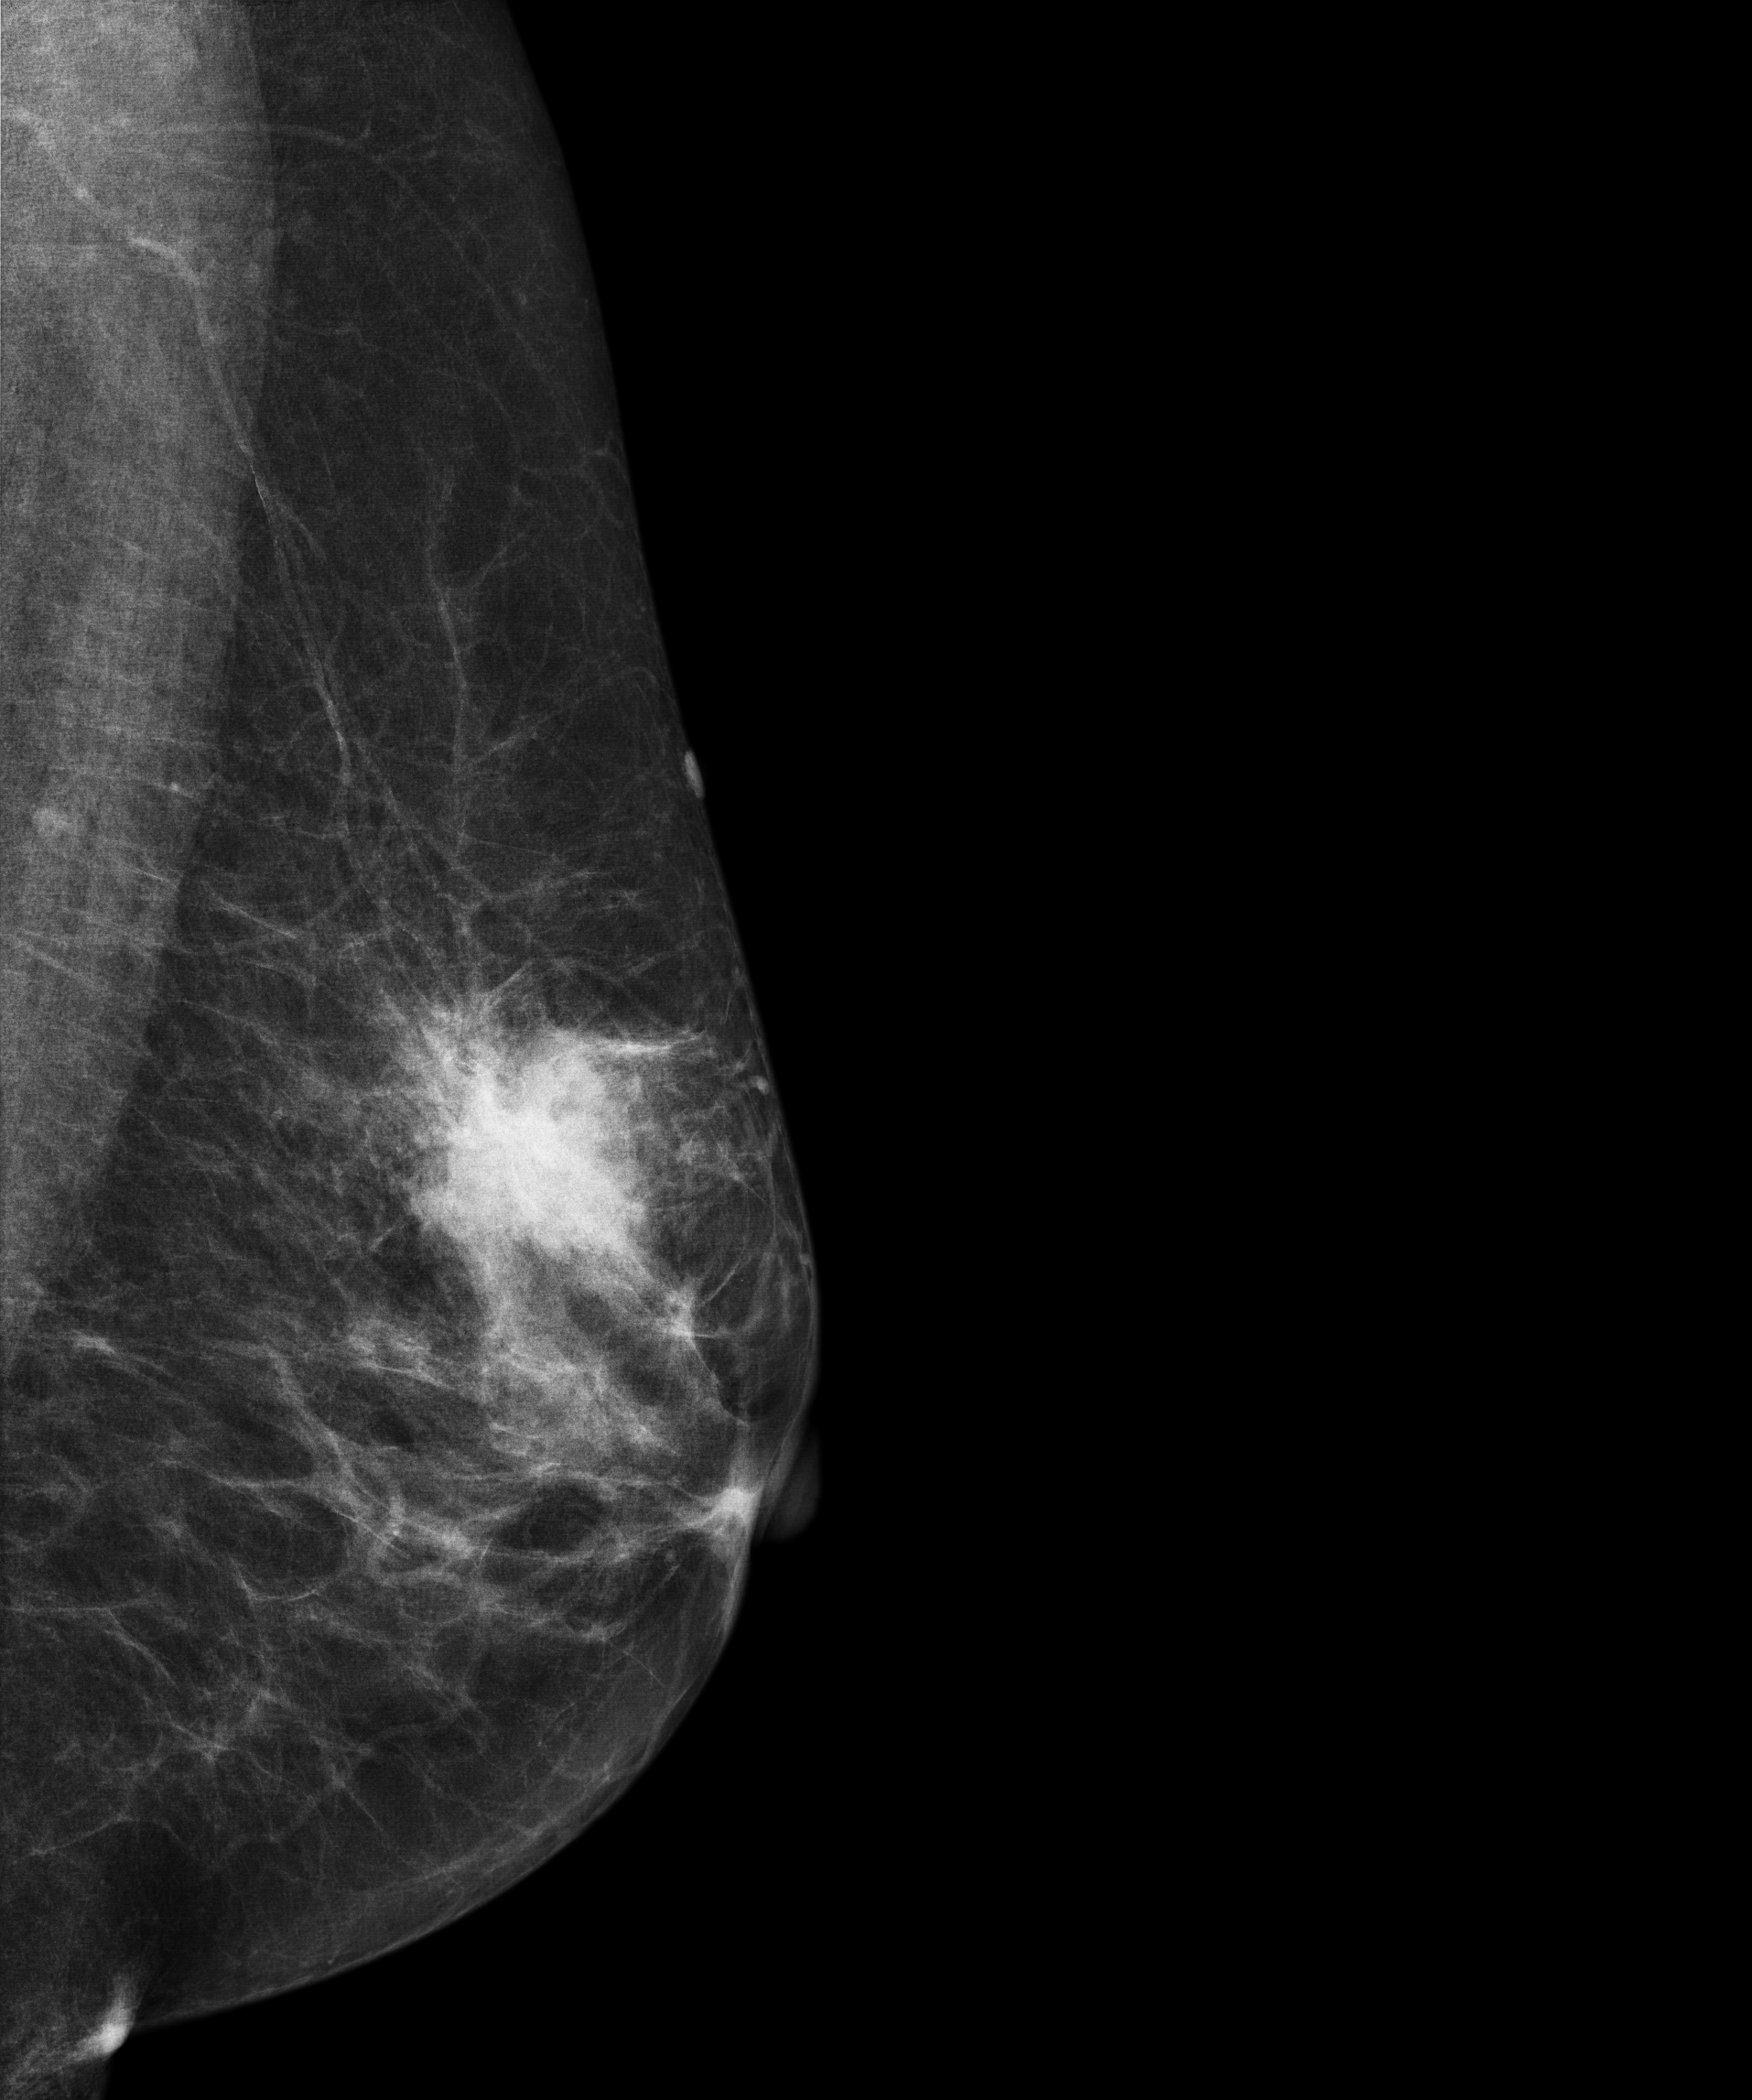
Mammogram, left breast, MLO view. 61 y/o patient.
This breast has a mass, histologically confirmed malignant.